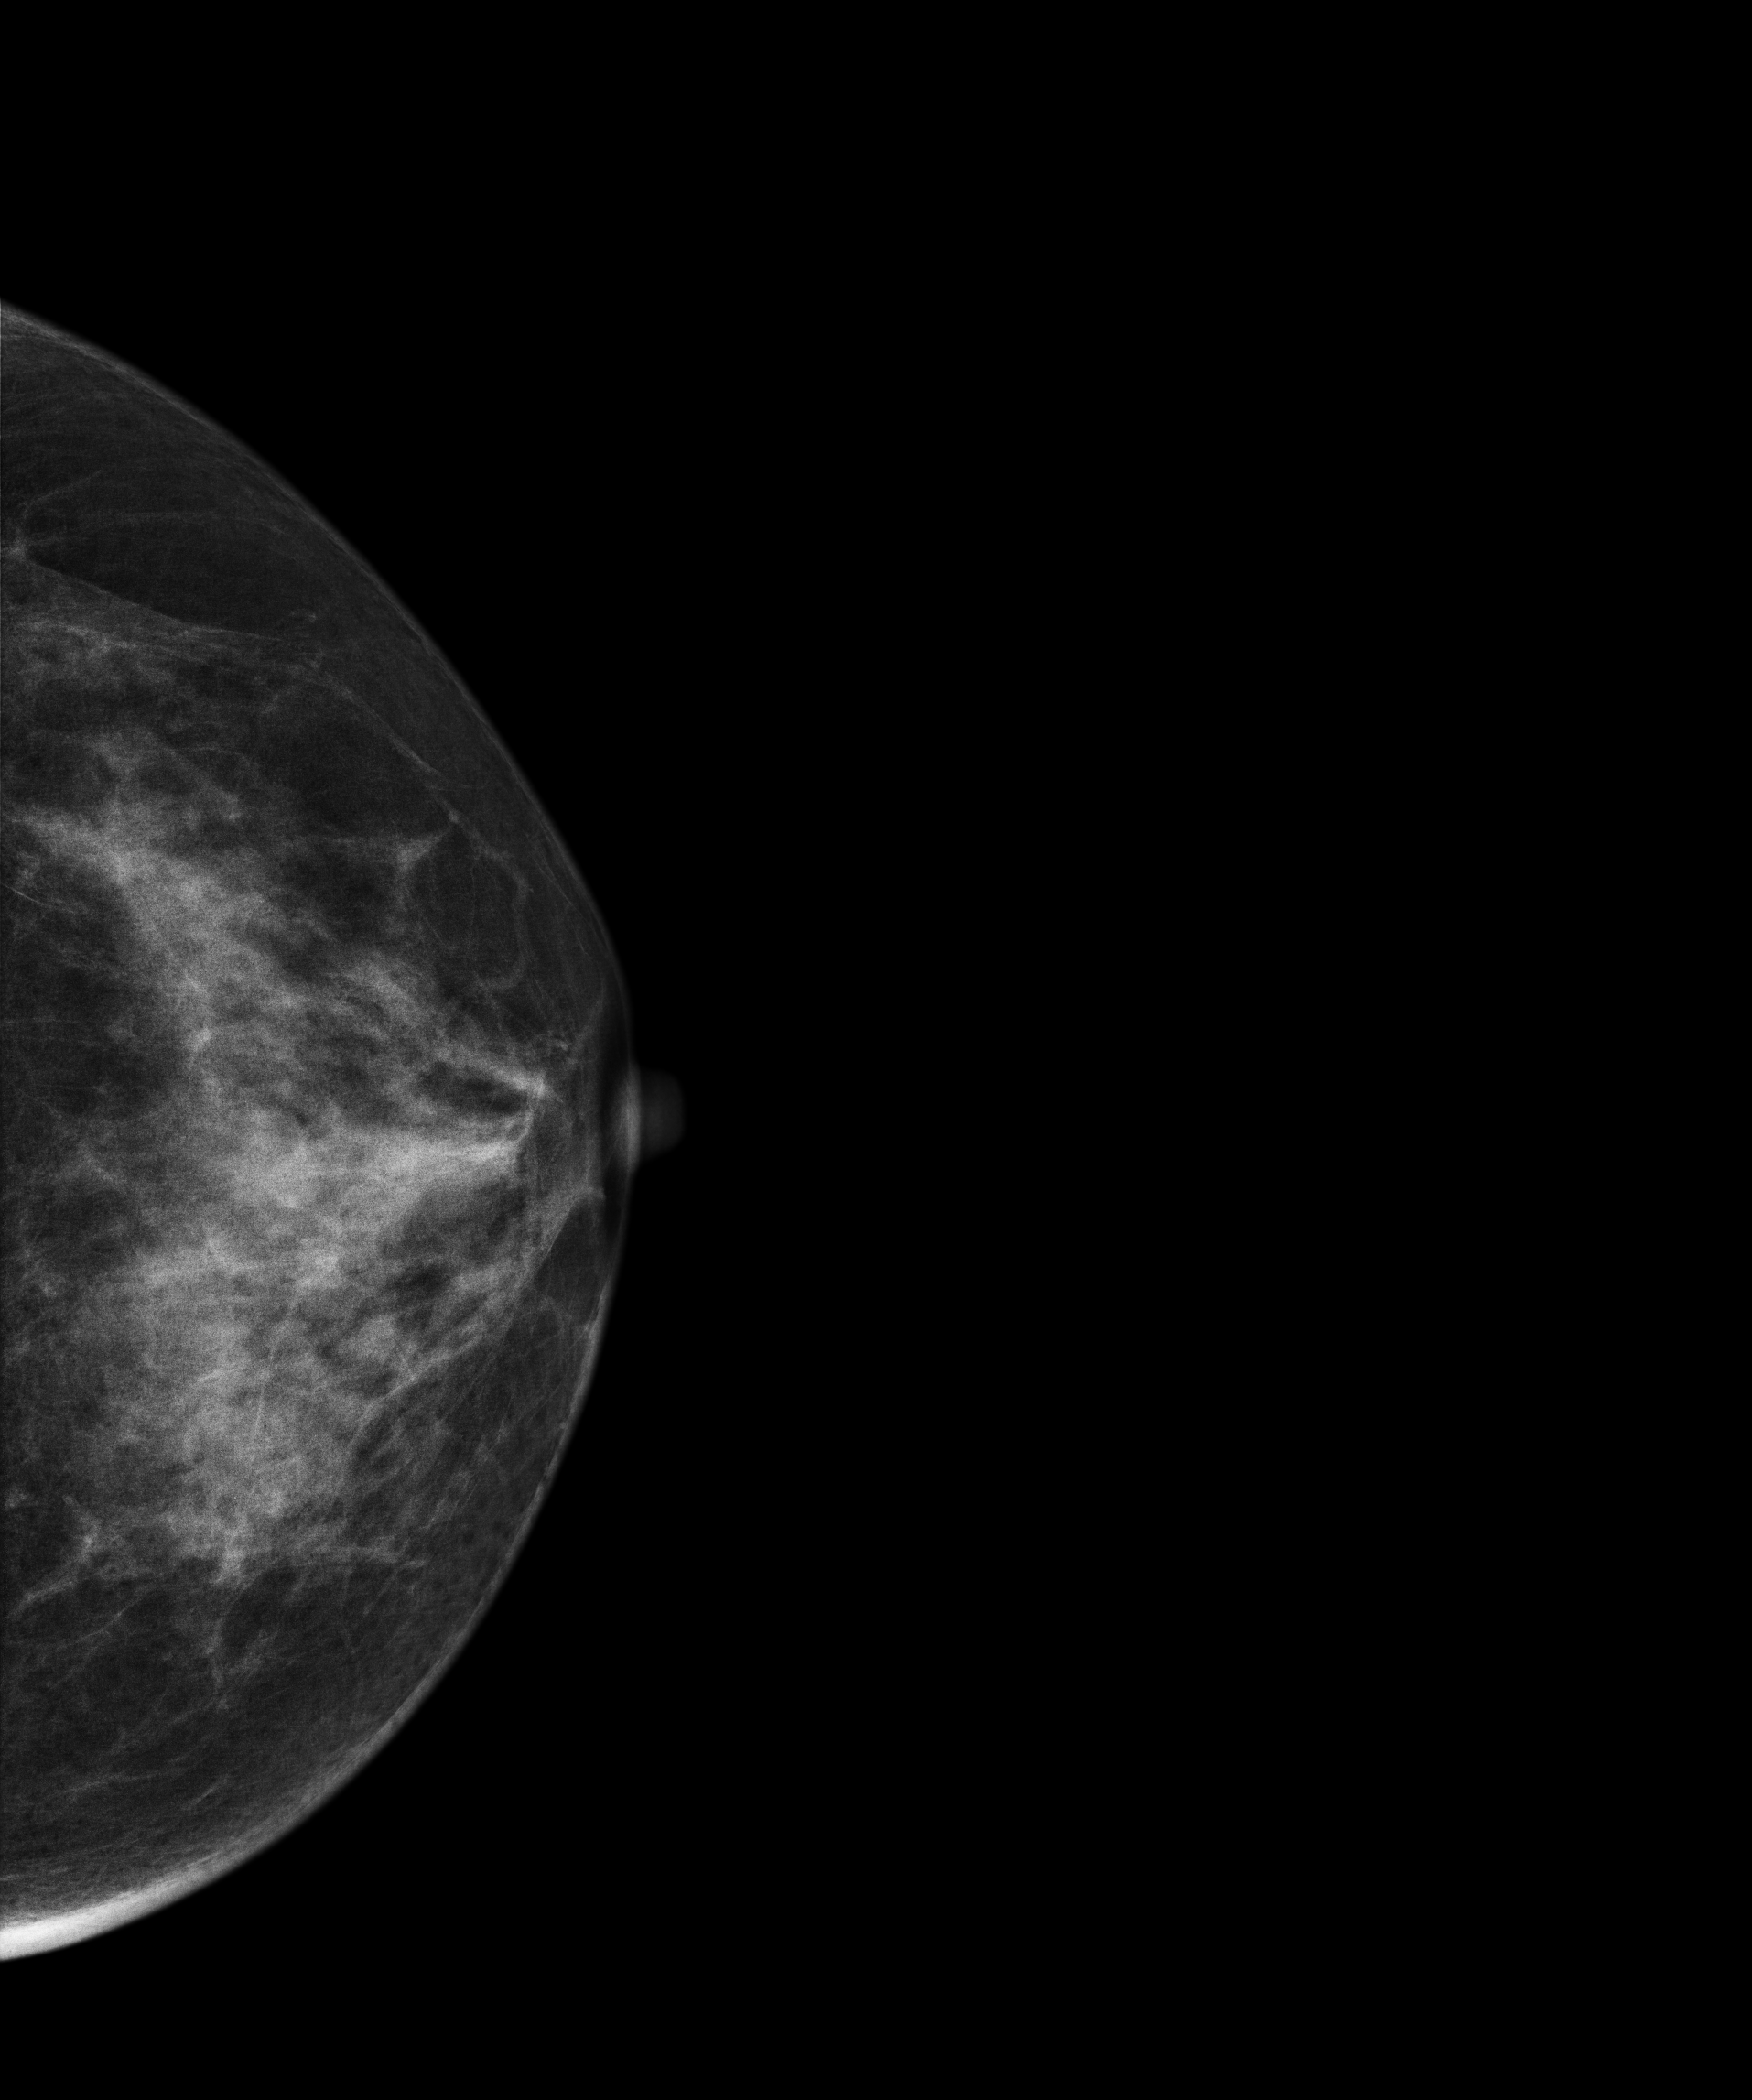
Digital mammography. Left breast, cranio-caudal projection. 64 y/o patient.
Contralateral breast — no documented abnormality on this side.